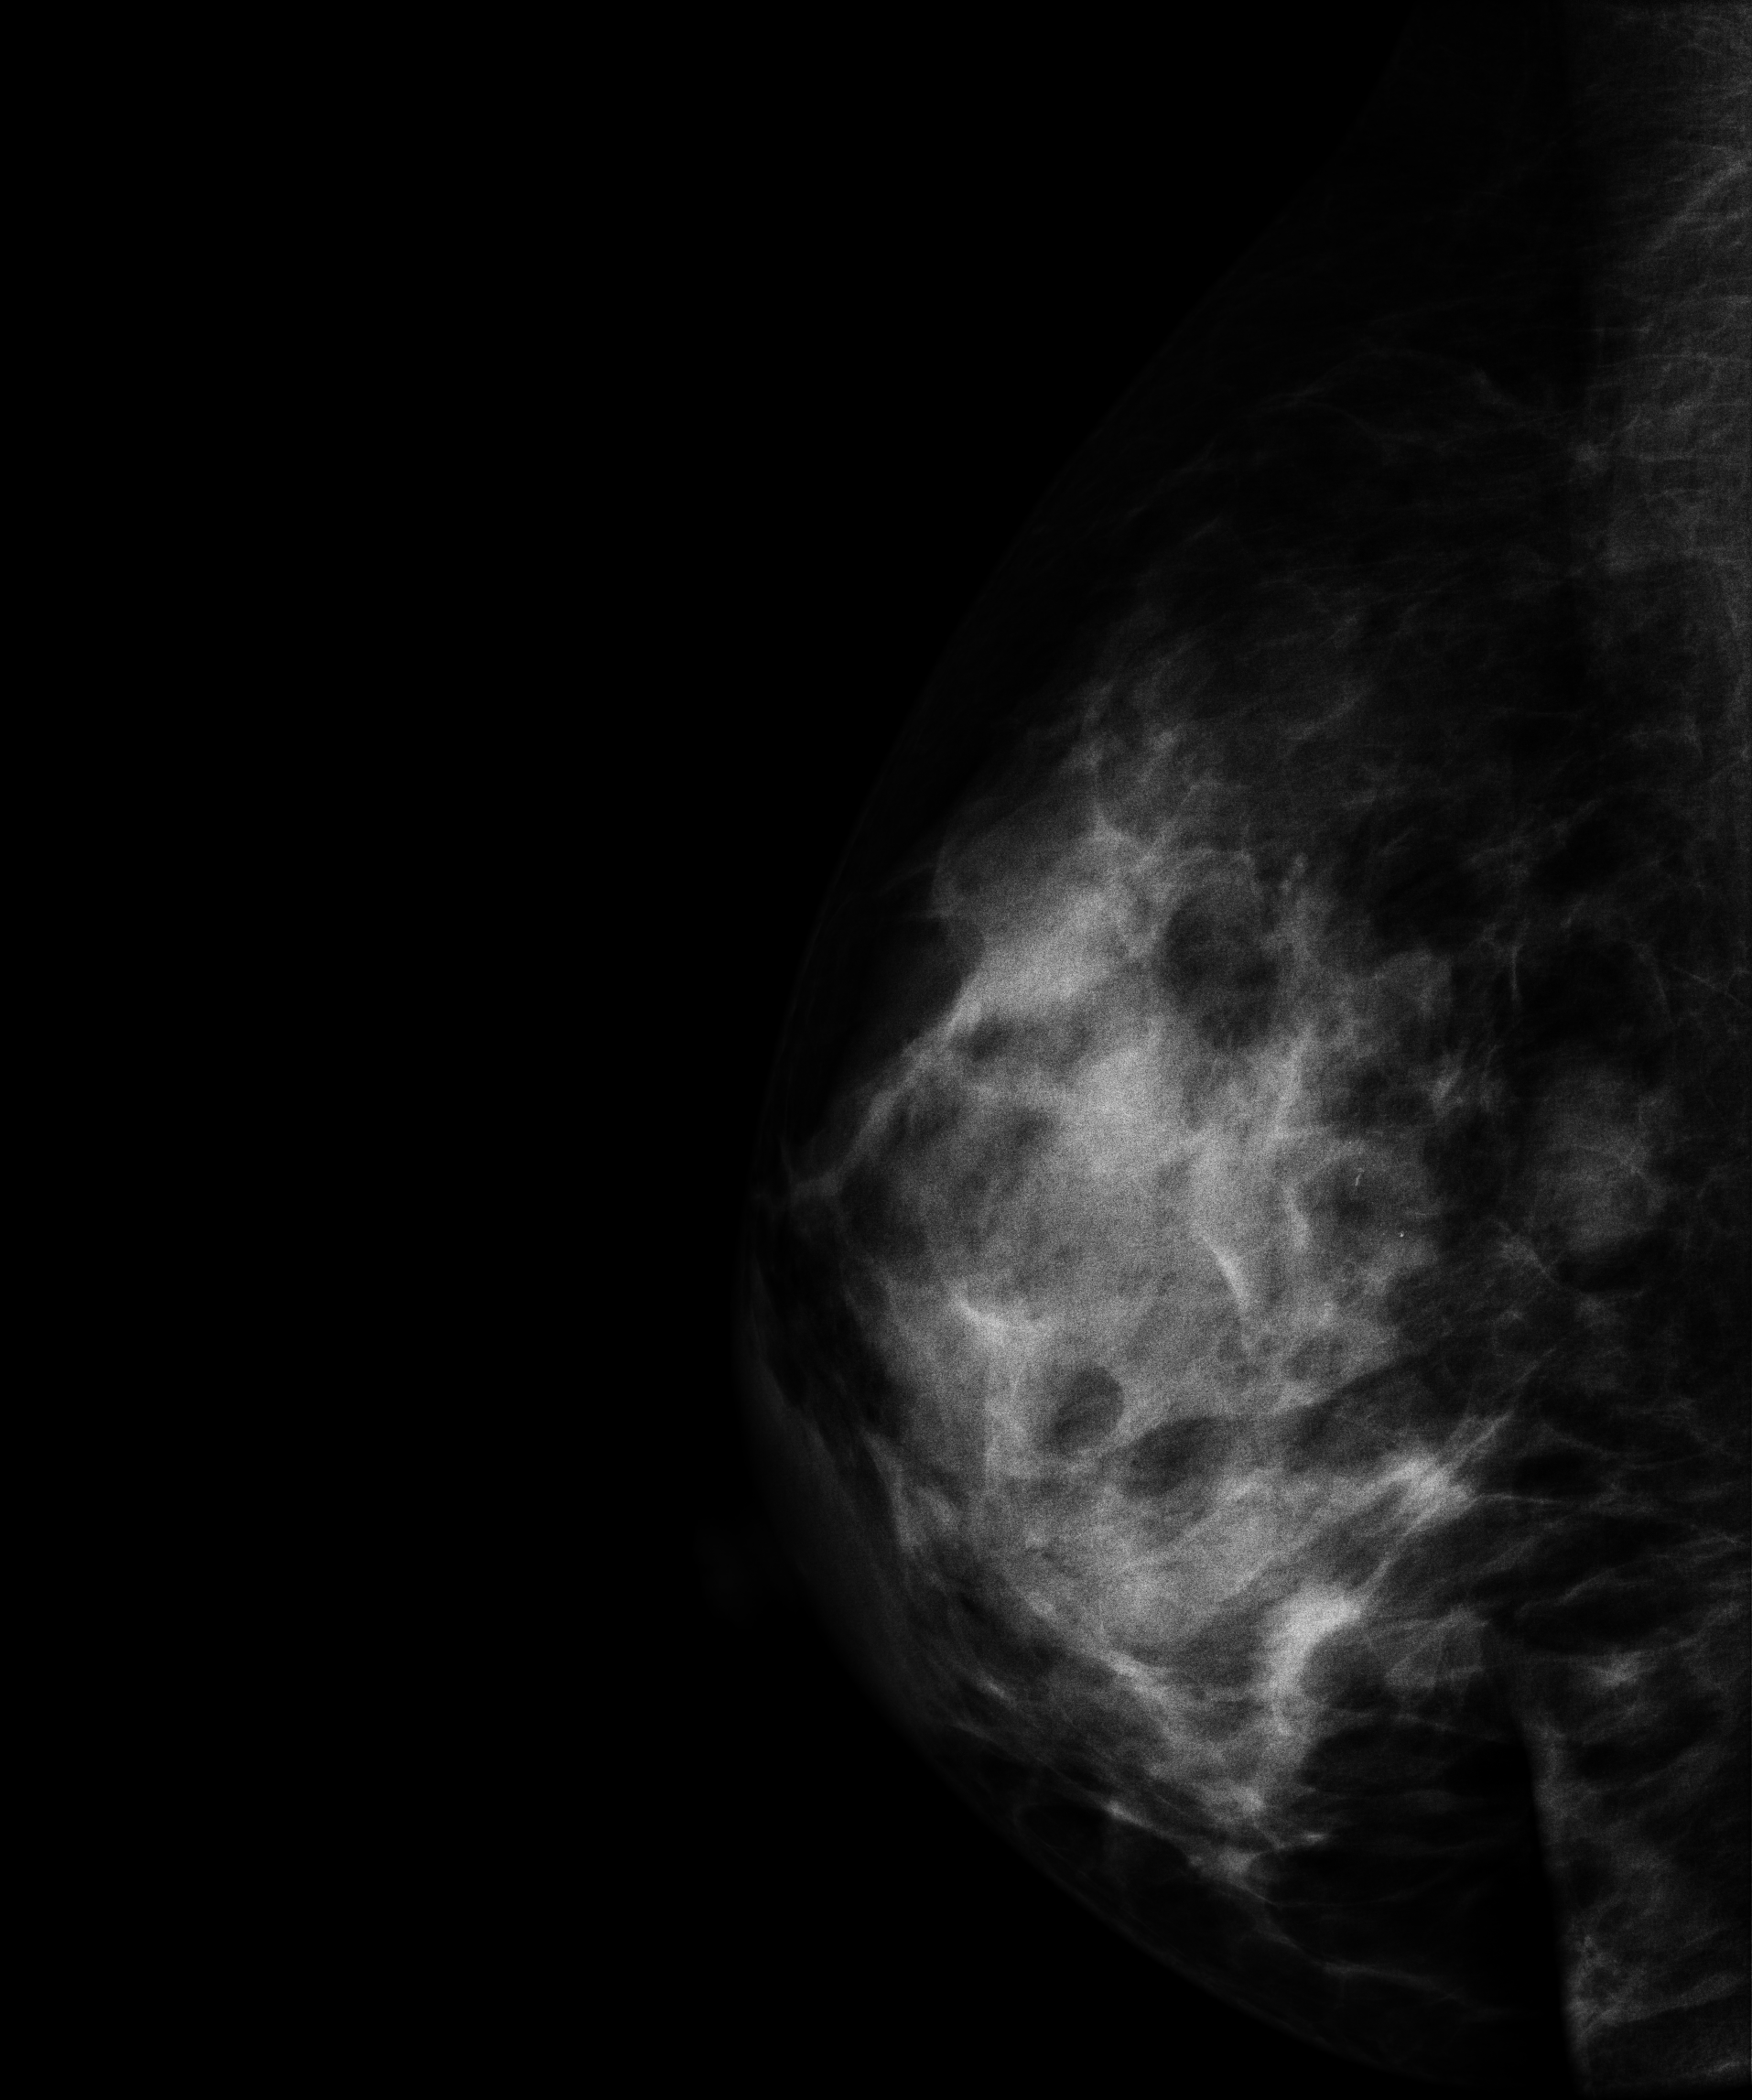
Digital mammography. Right breast, medio-lateral oblique projection. Patient age 50.
This breast has a mass, biopsy-proven malignant.